Mammogram, right breast, cranio-caudal view. 60 y/o patient.
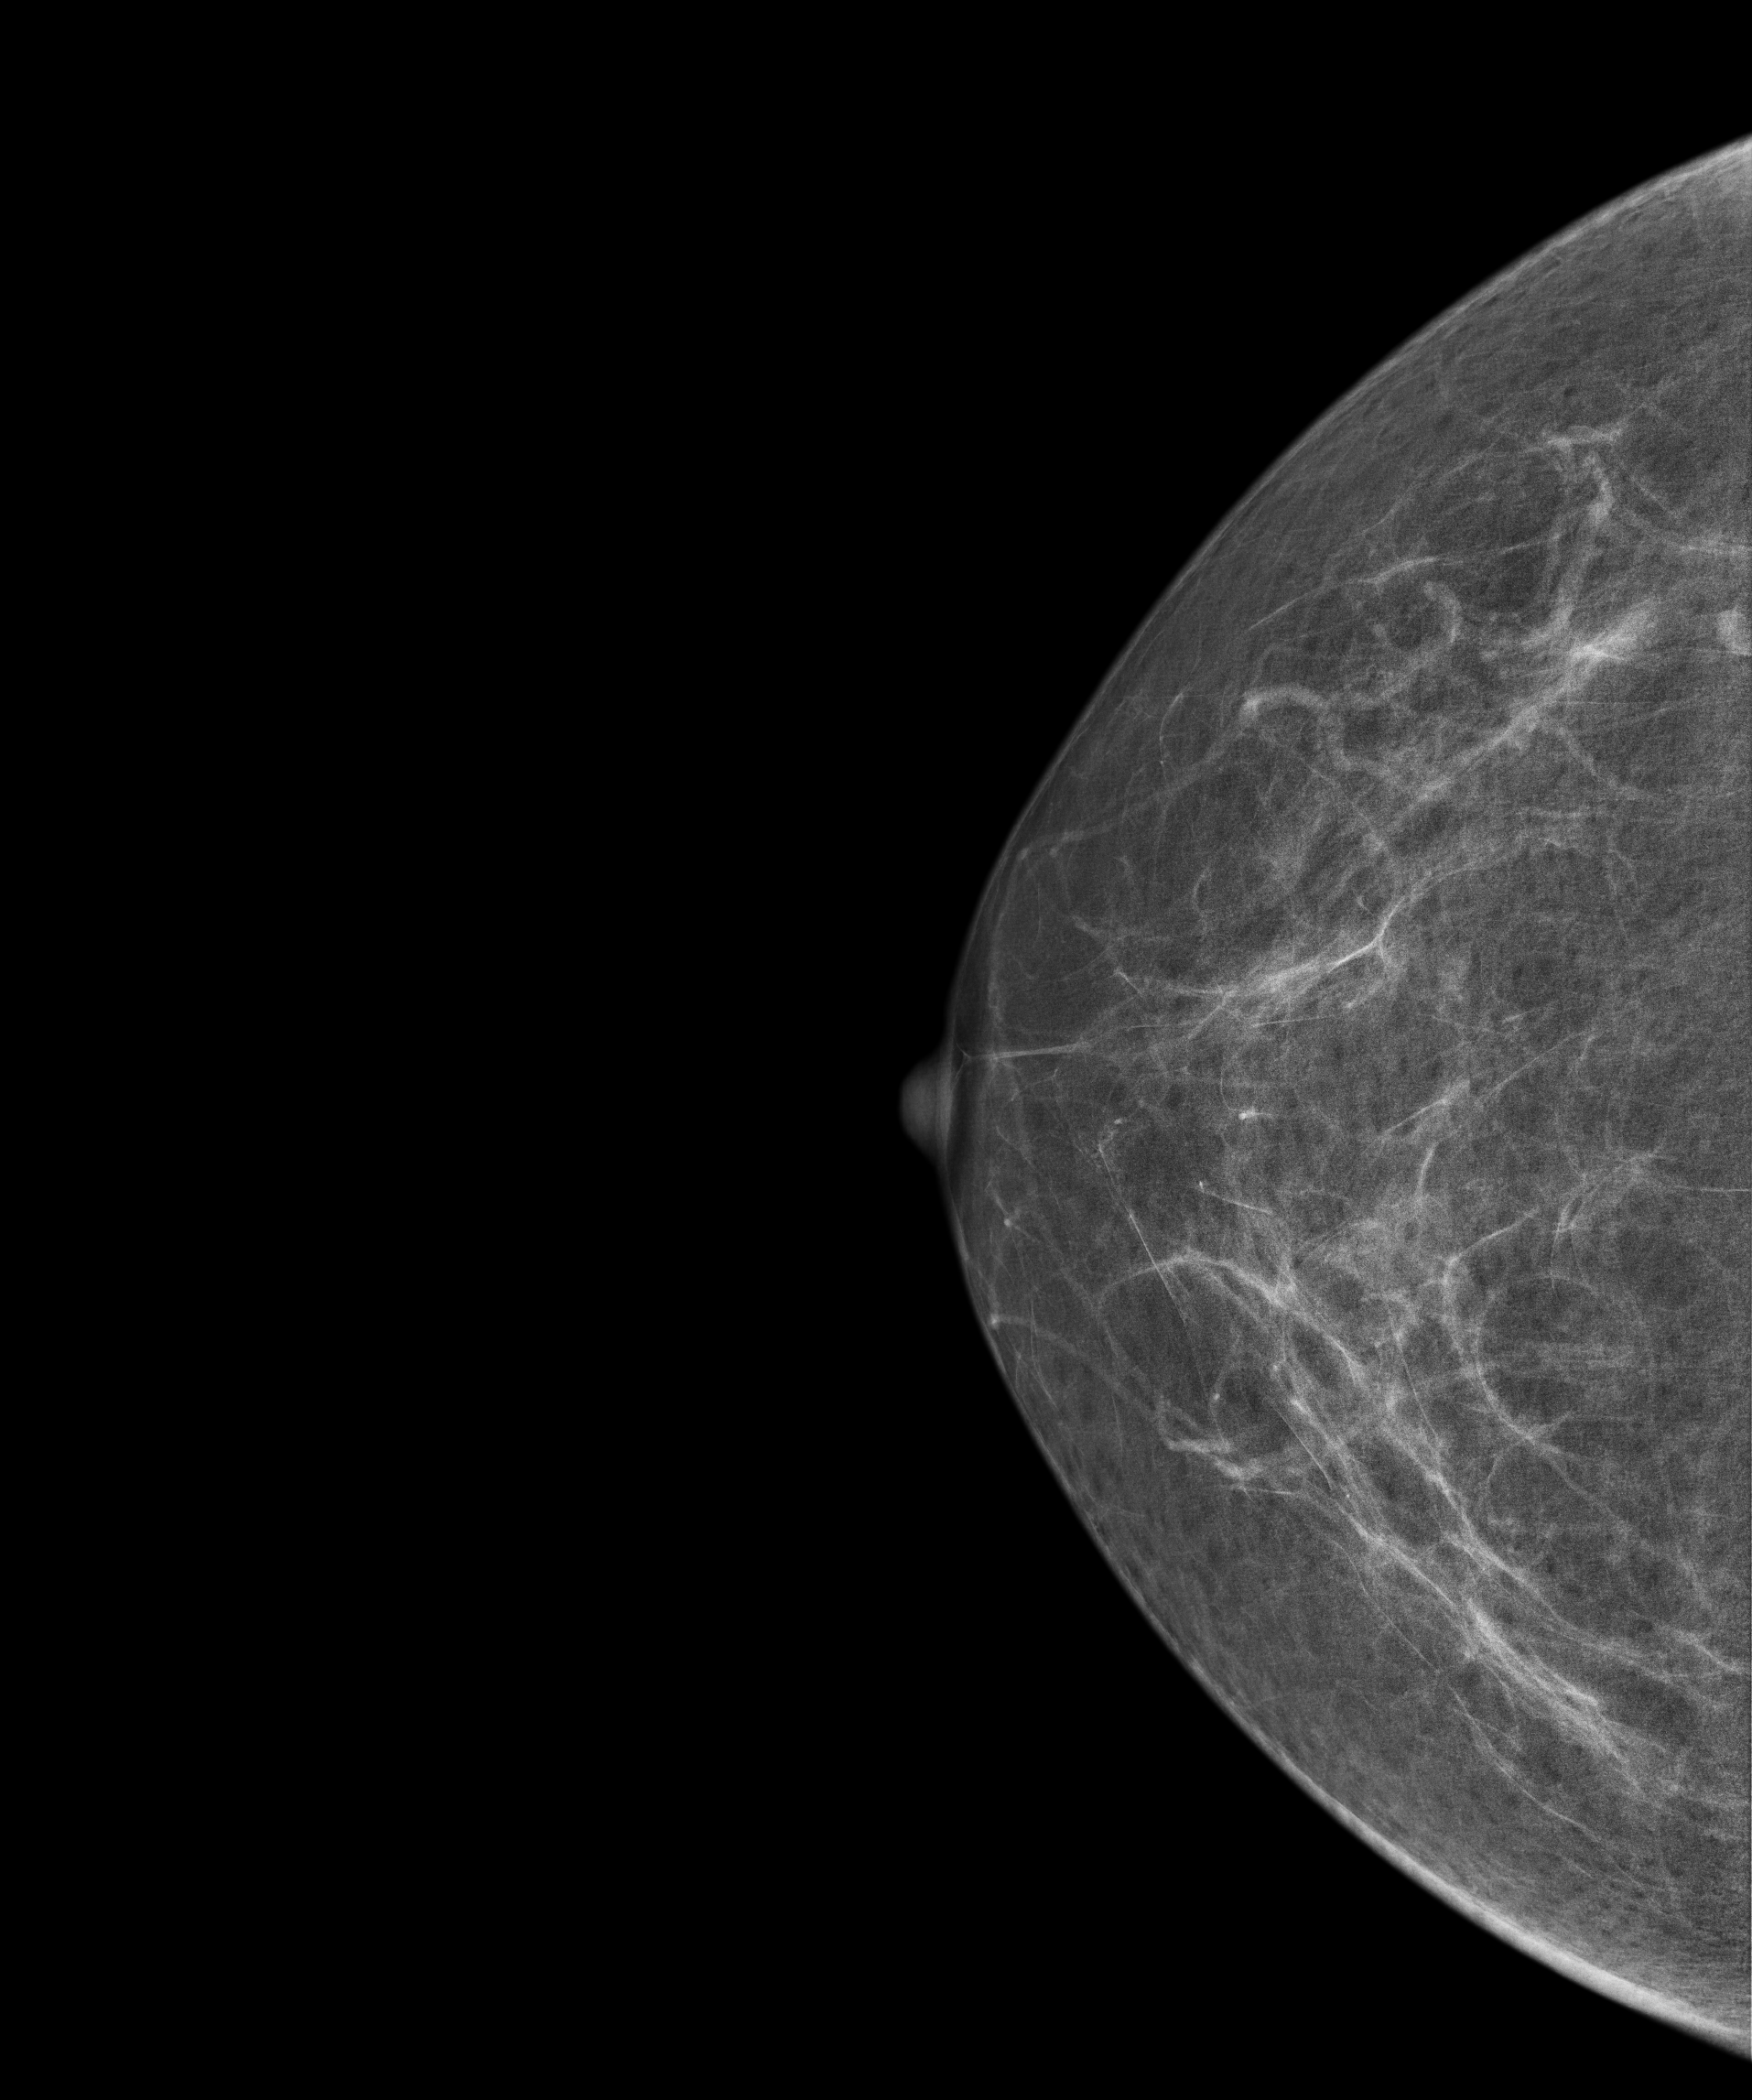
Contralateral breast — no documented abnormality on this side.